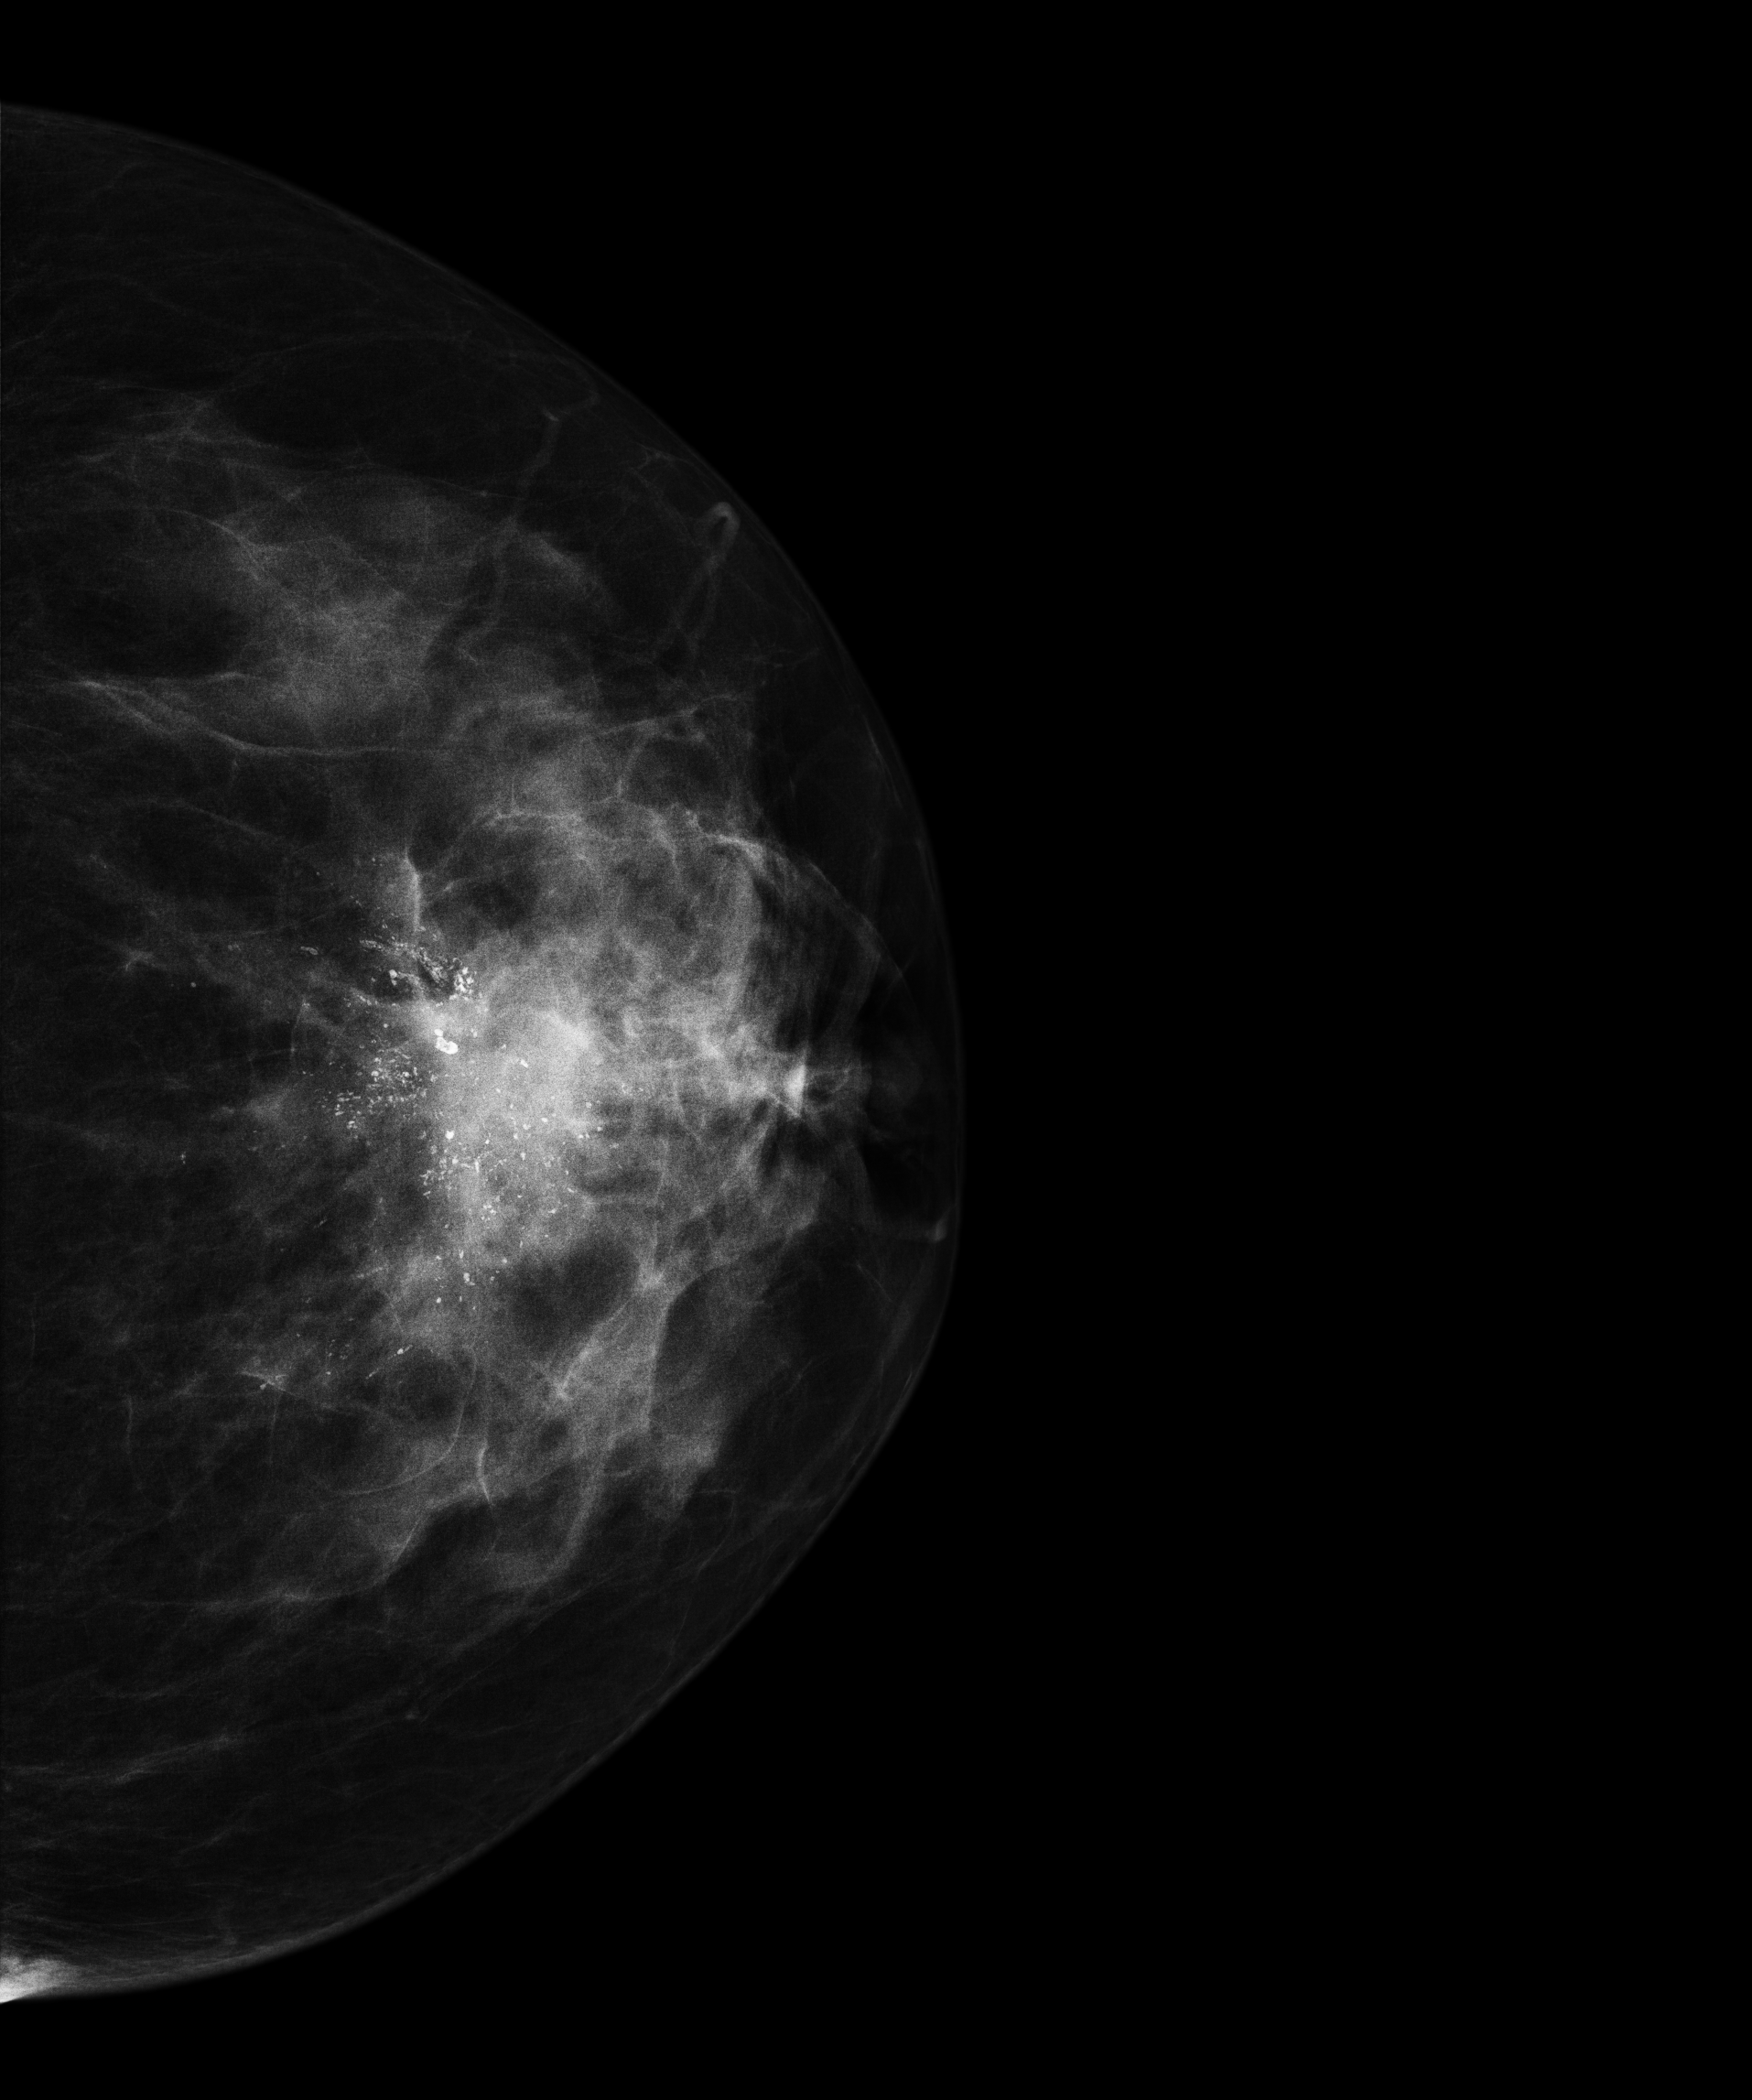
Left-breast mammogram, CC. 61-year-old patient.
This breast has a mass and calcifications, biopsy-proven malignant. Molecular subtype: HER2-enriched.